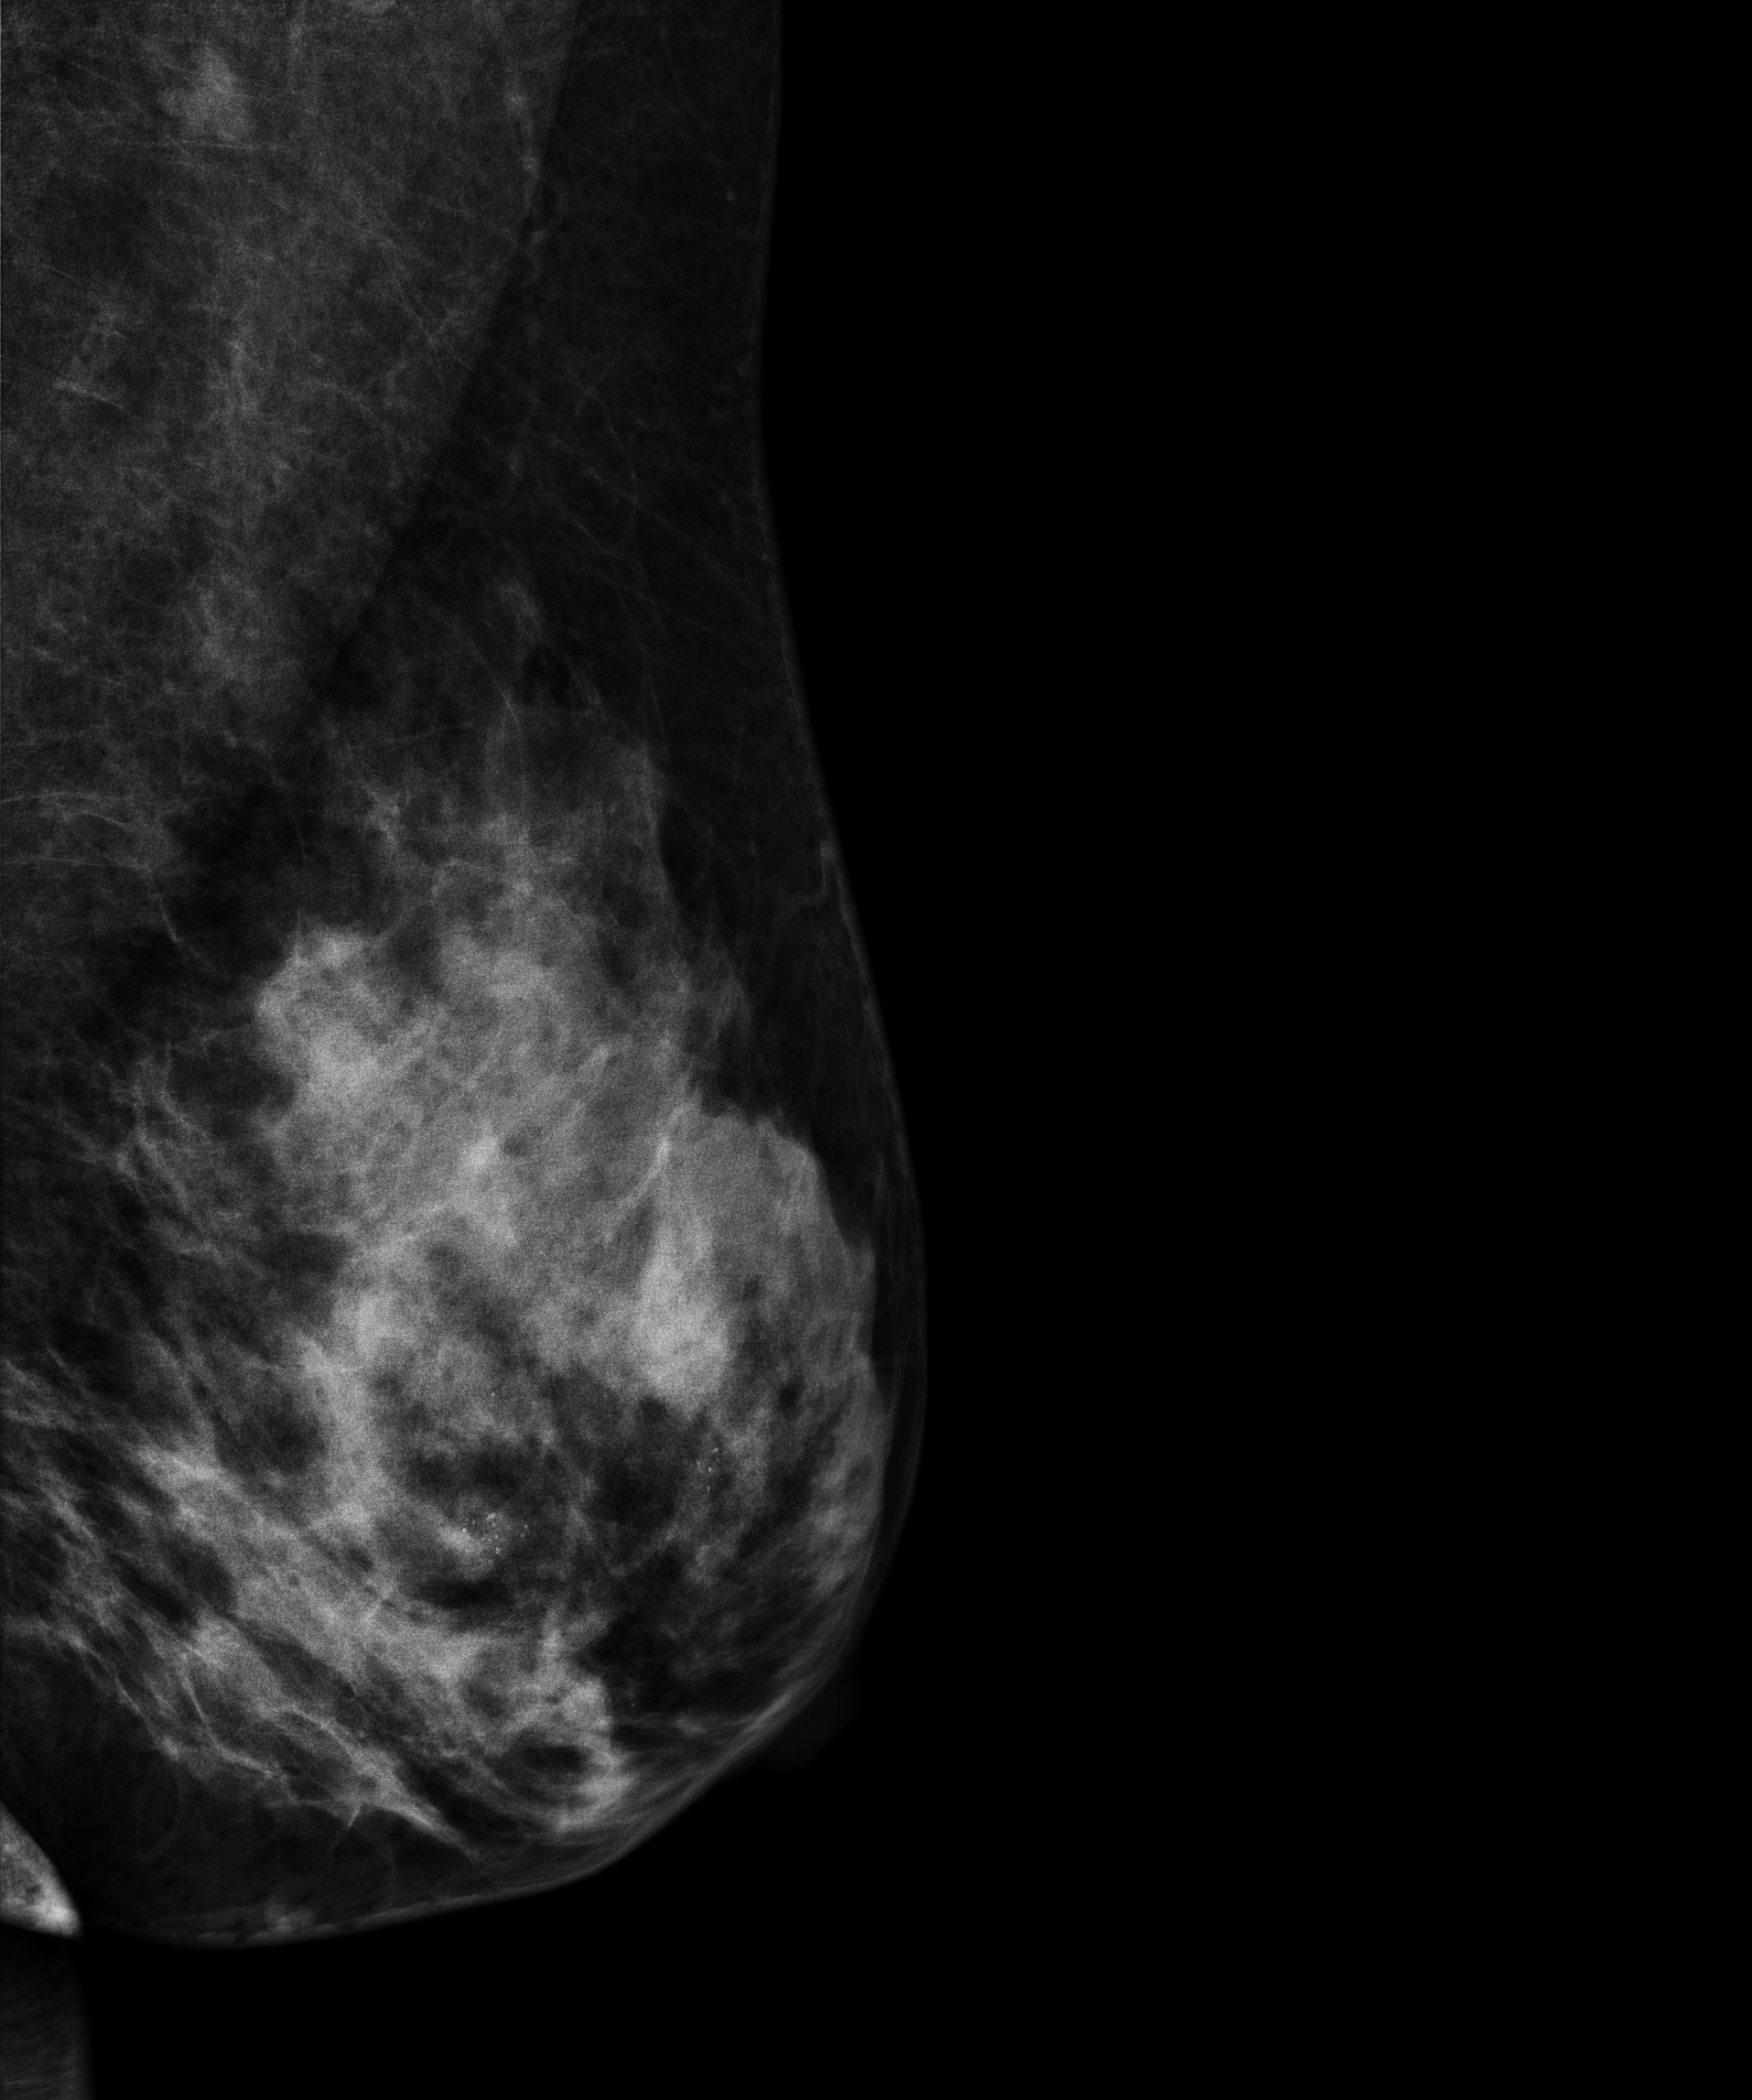
Mammogram — left medio-lateral oblique. 47-year-old patient.
This breast has calcifications, biopsy-confirmed malignant.